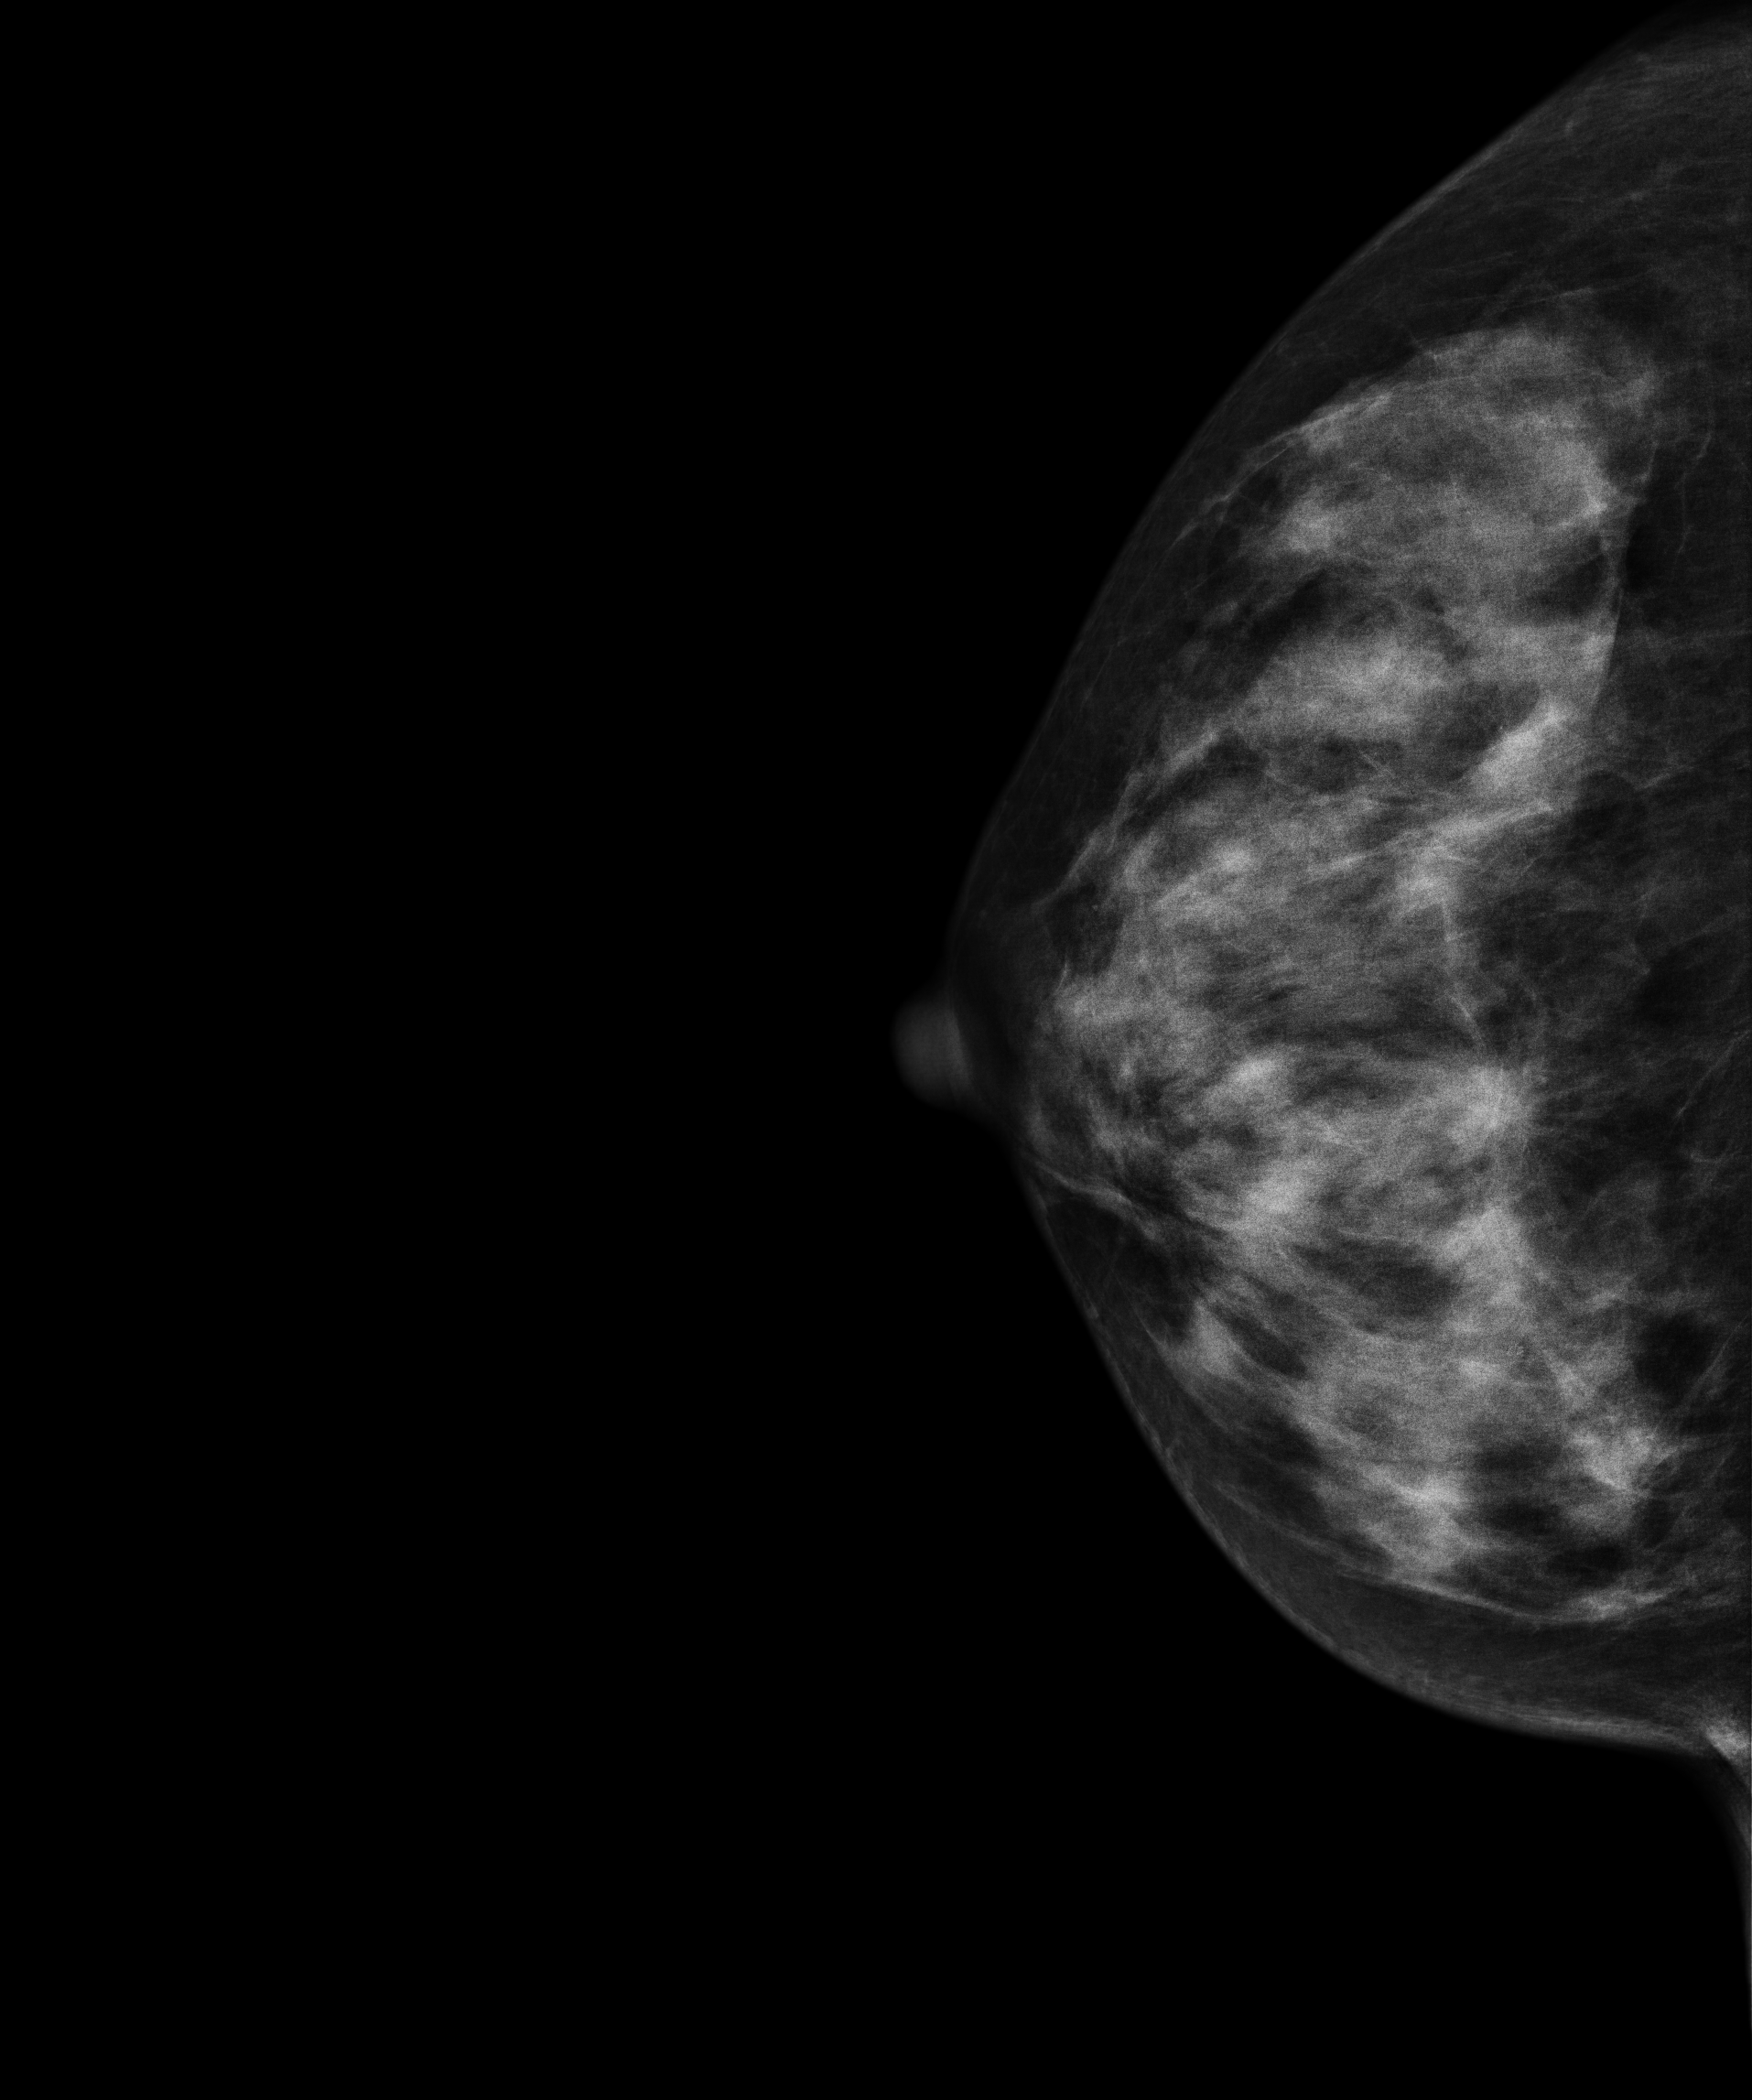
Mammogram — right CC. 50 y/o patient.
This breast has a mass, biopsy-proven malignant.